Left-breast mammogram, cranio-caudal. 40 y/o patient.
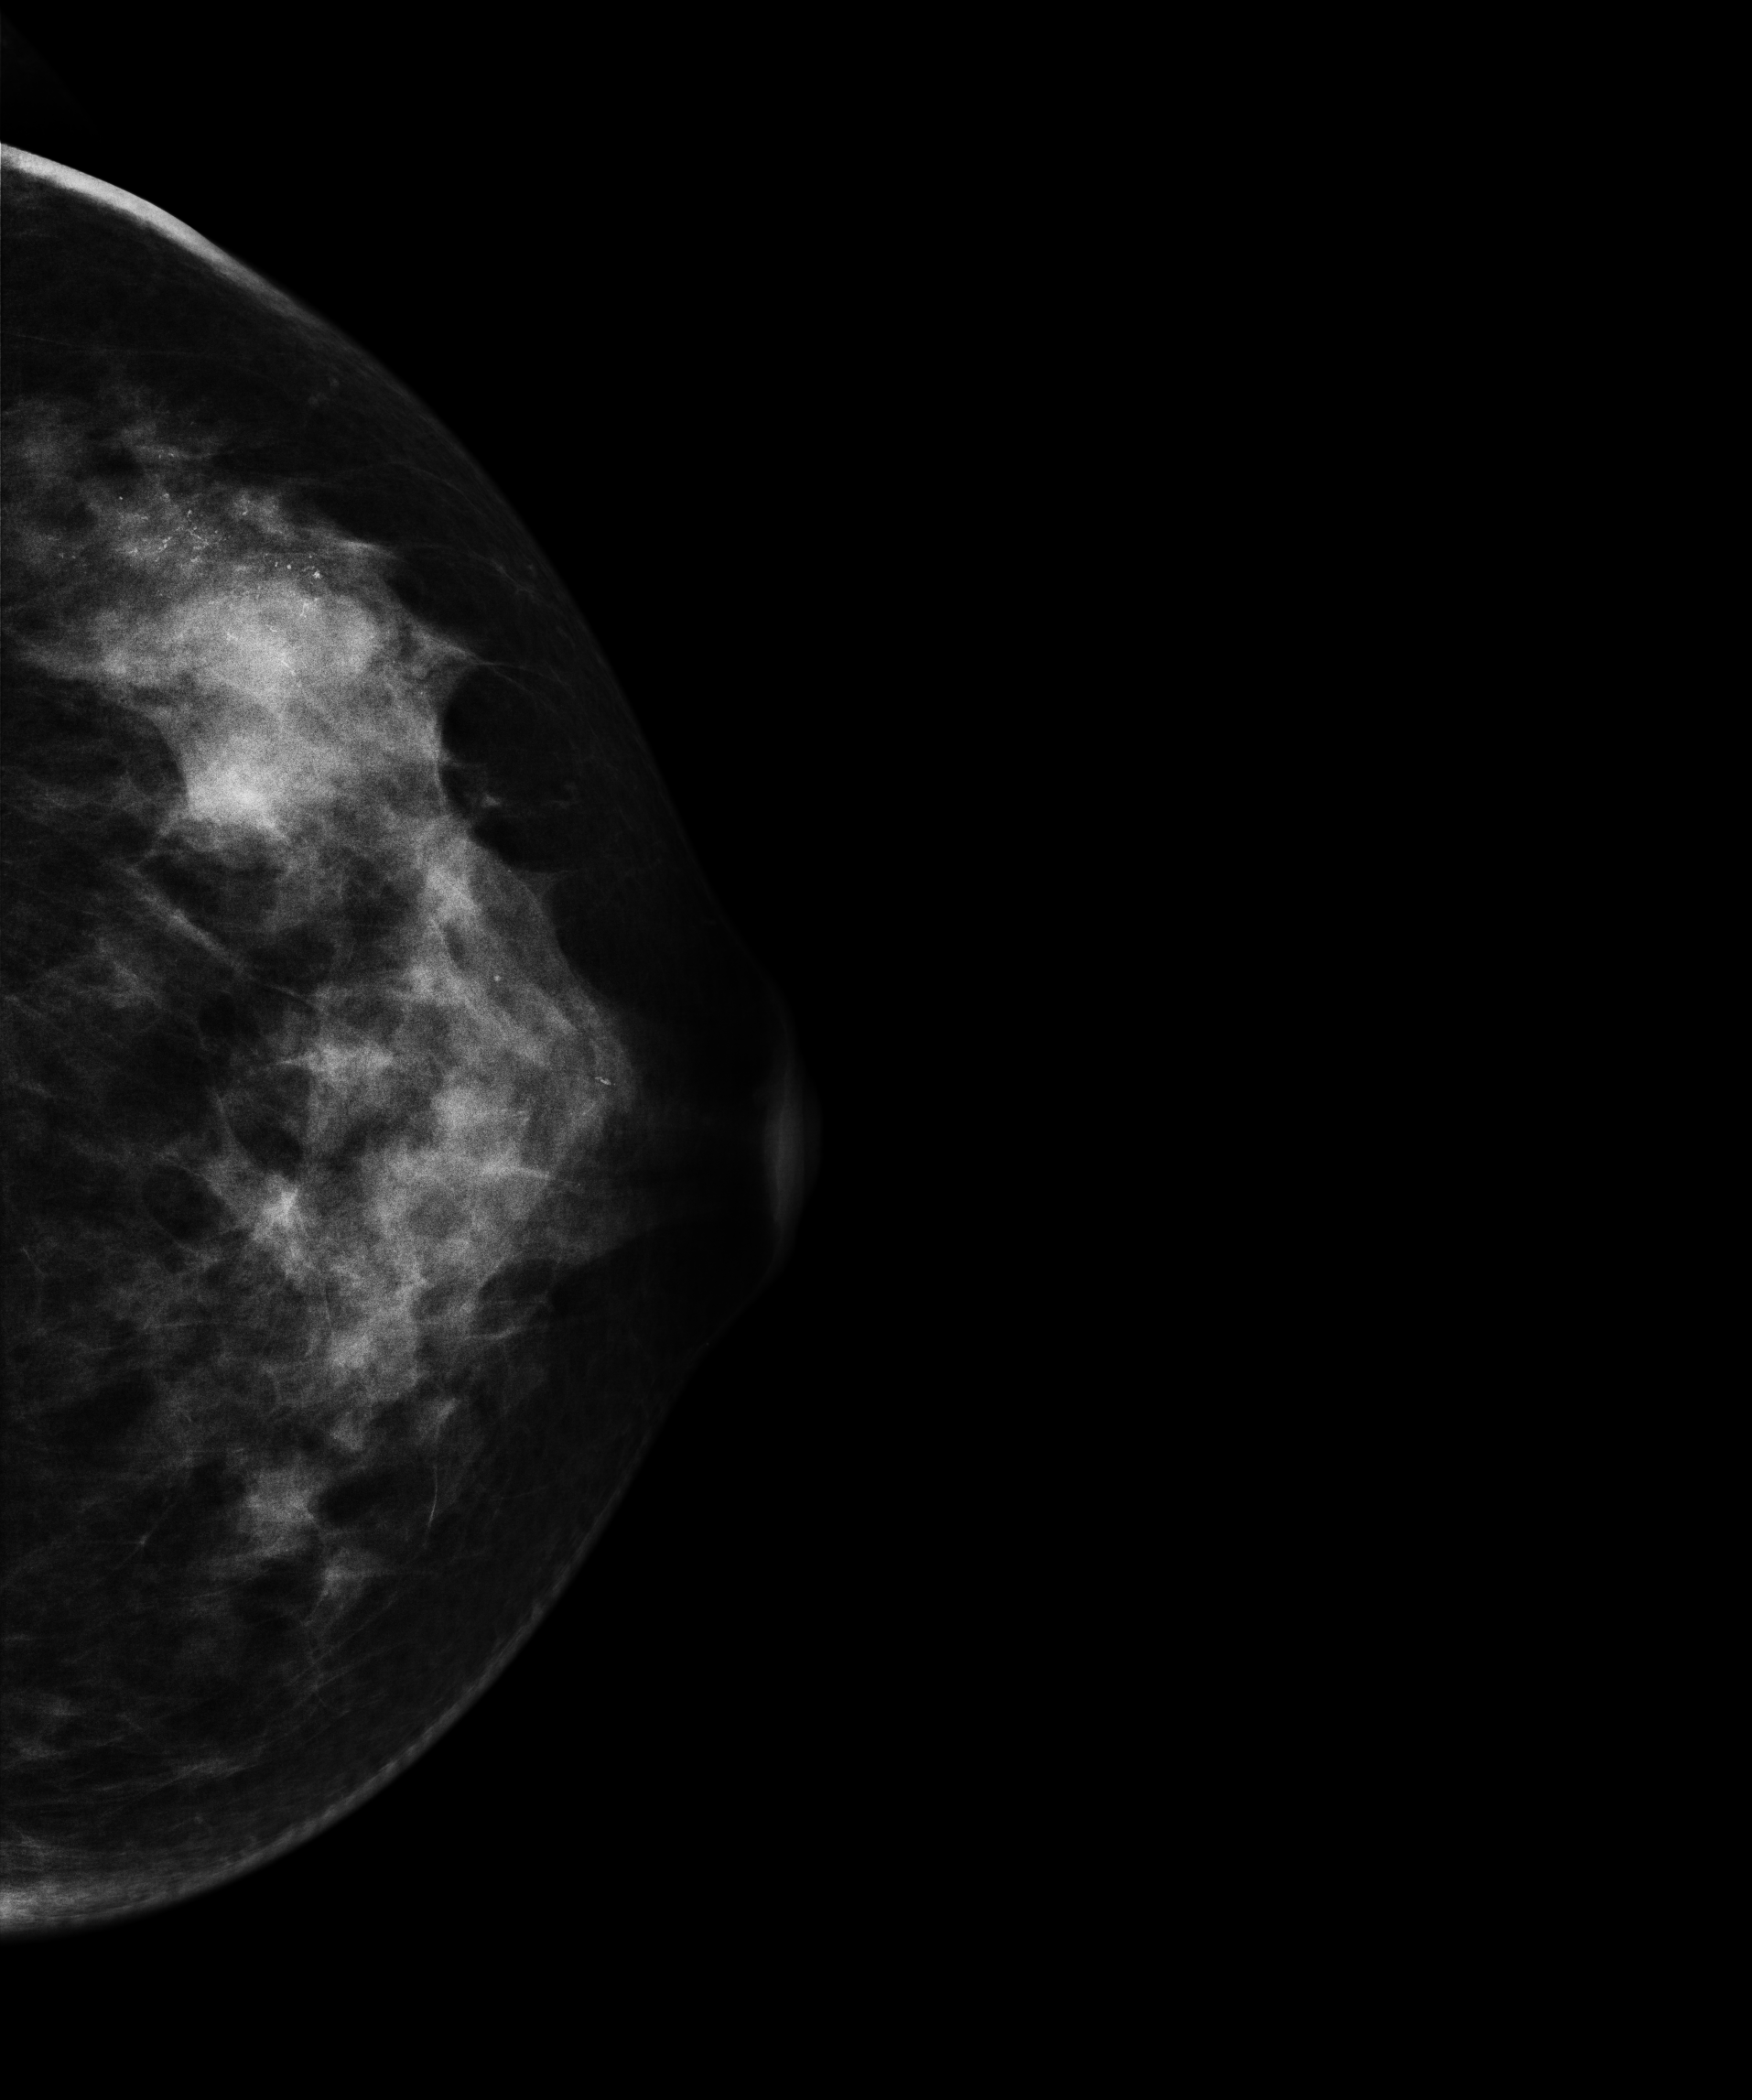
This breast has a mass and calcifications, biopsy-proven malignant. Molecular subtype: HER2-enriched.